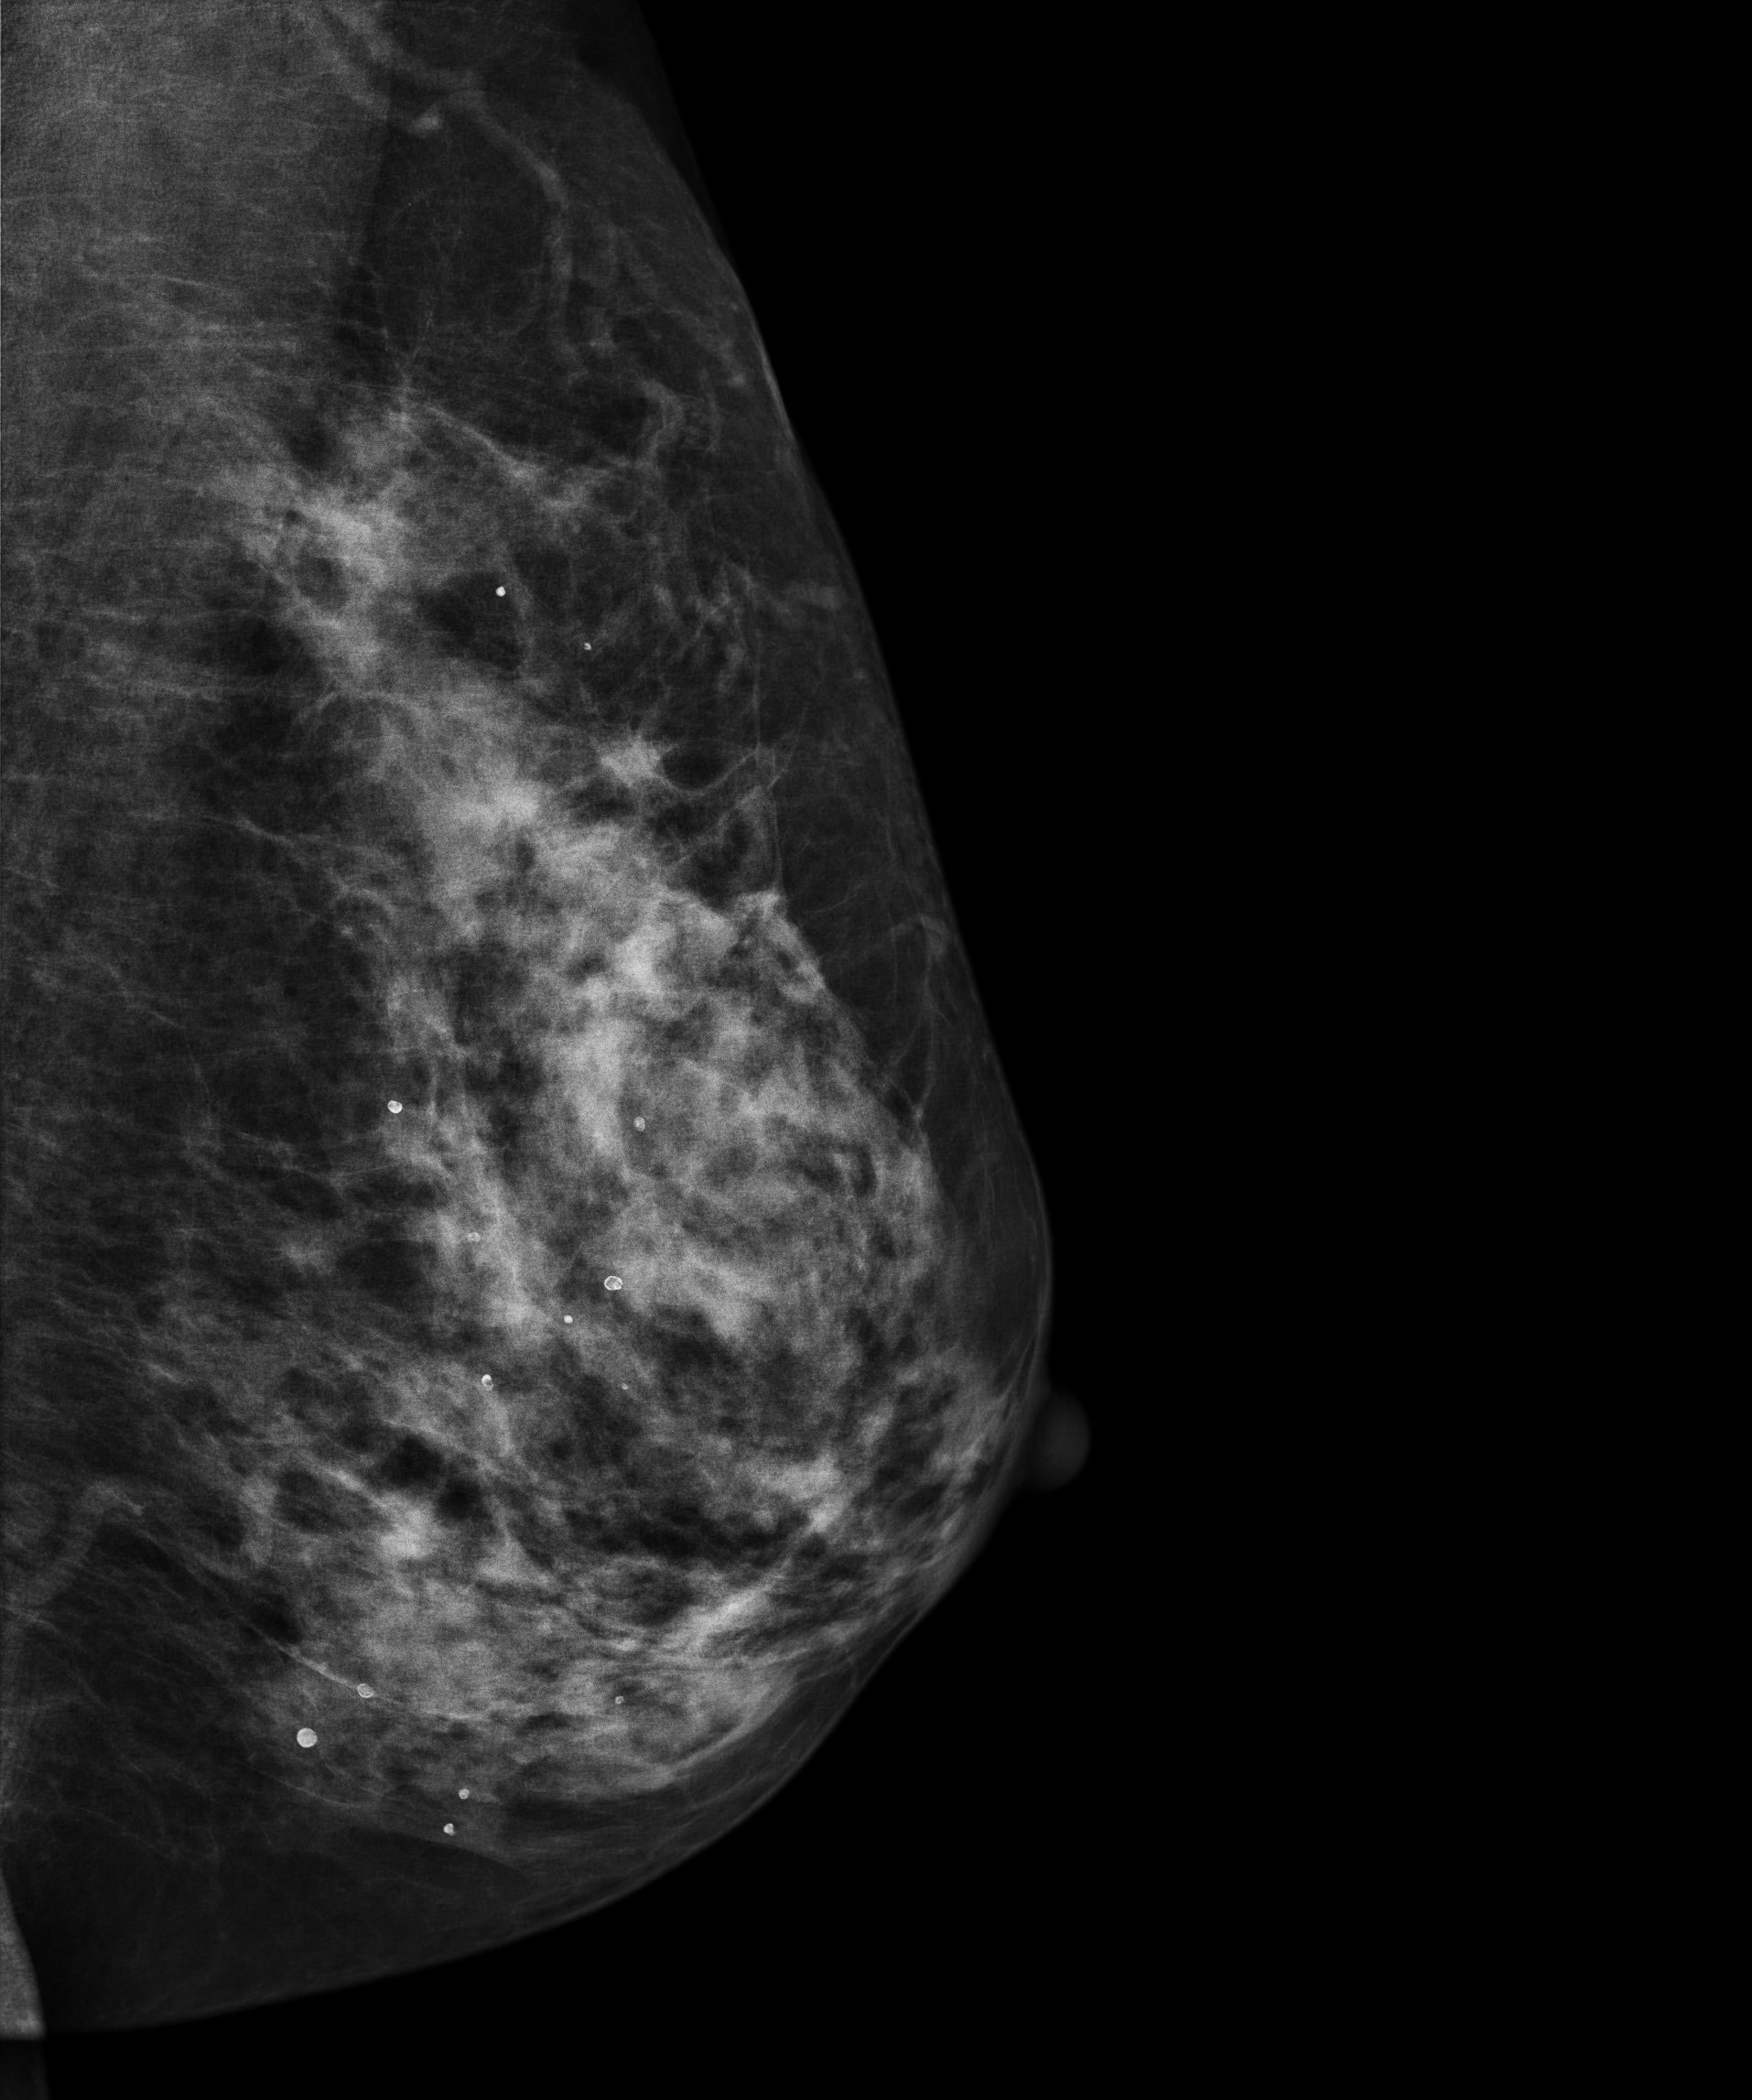
Mammogram — left MLO. 60-year-old patient.
This breast has a mass, pathology-confirmed malignant.